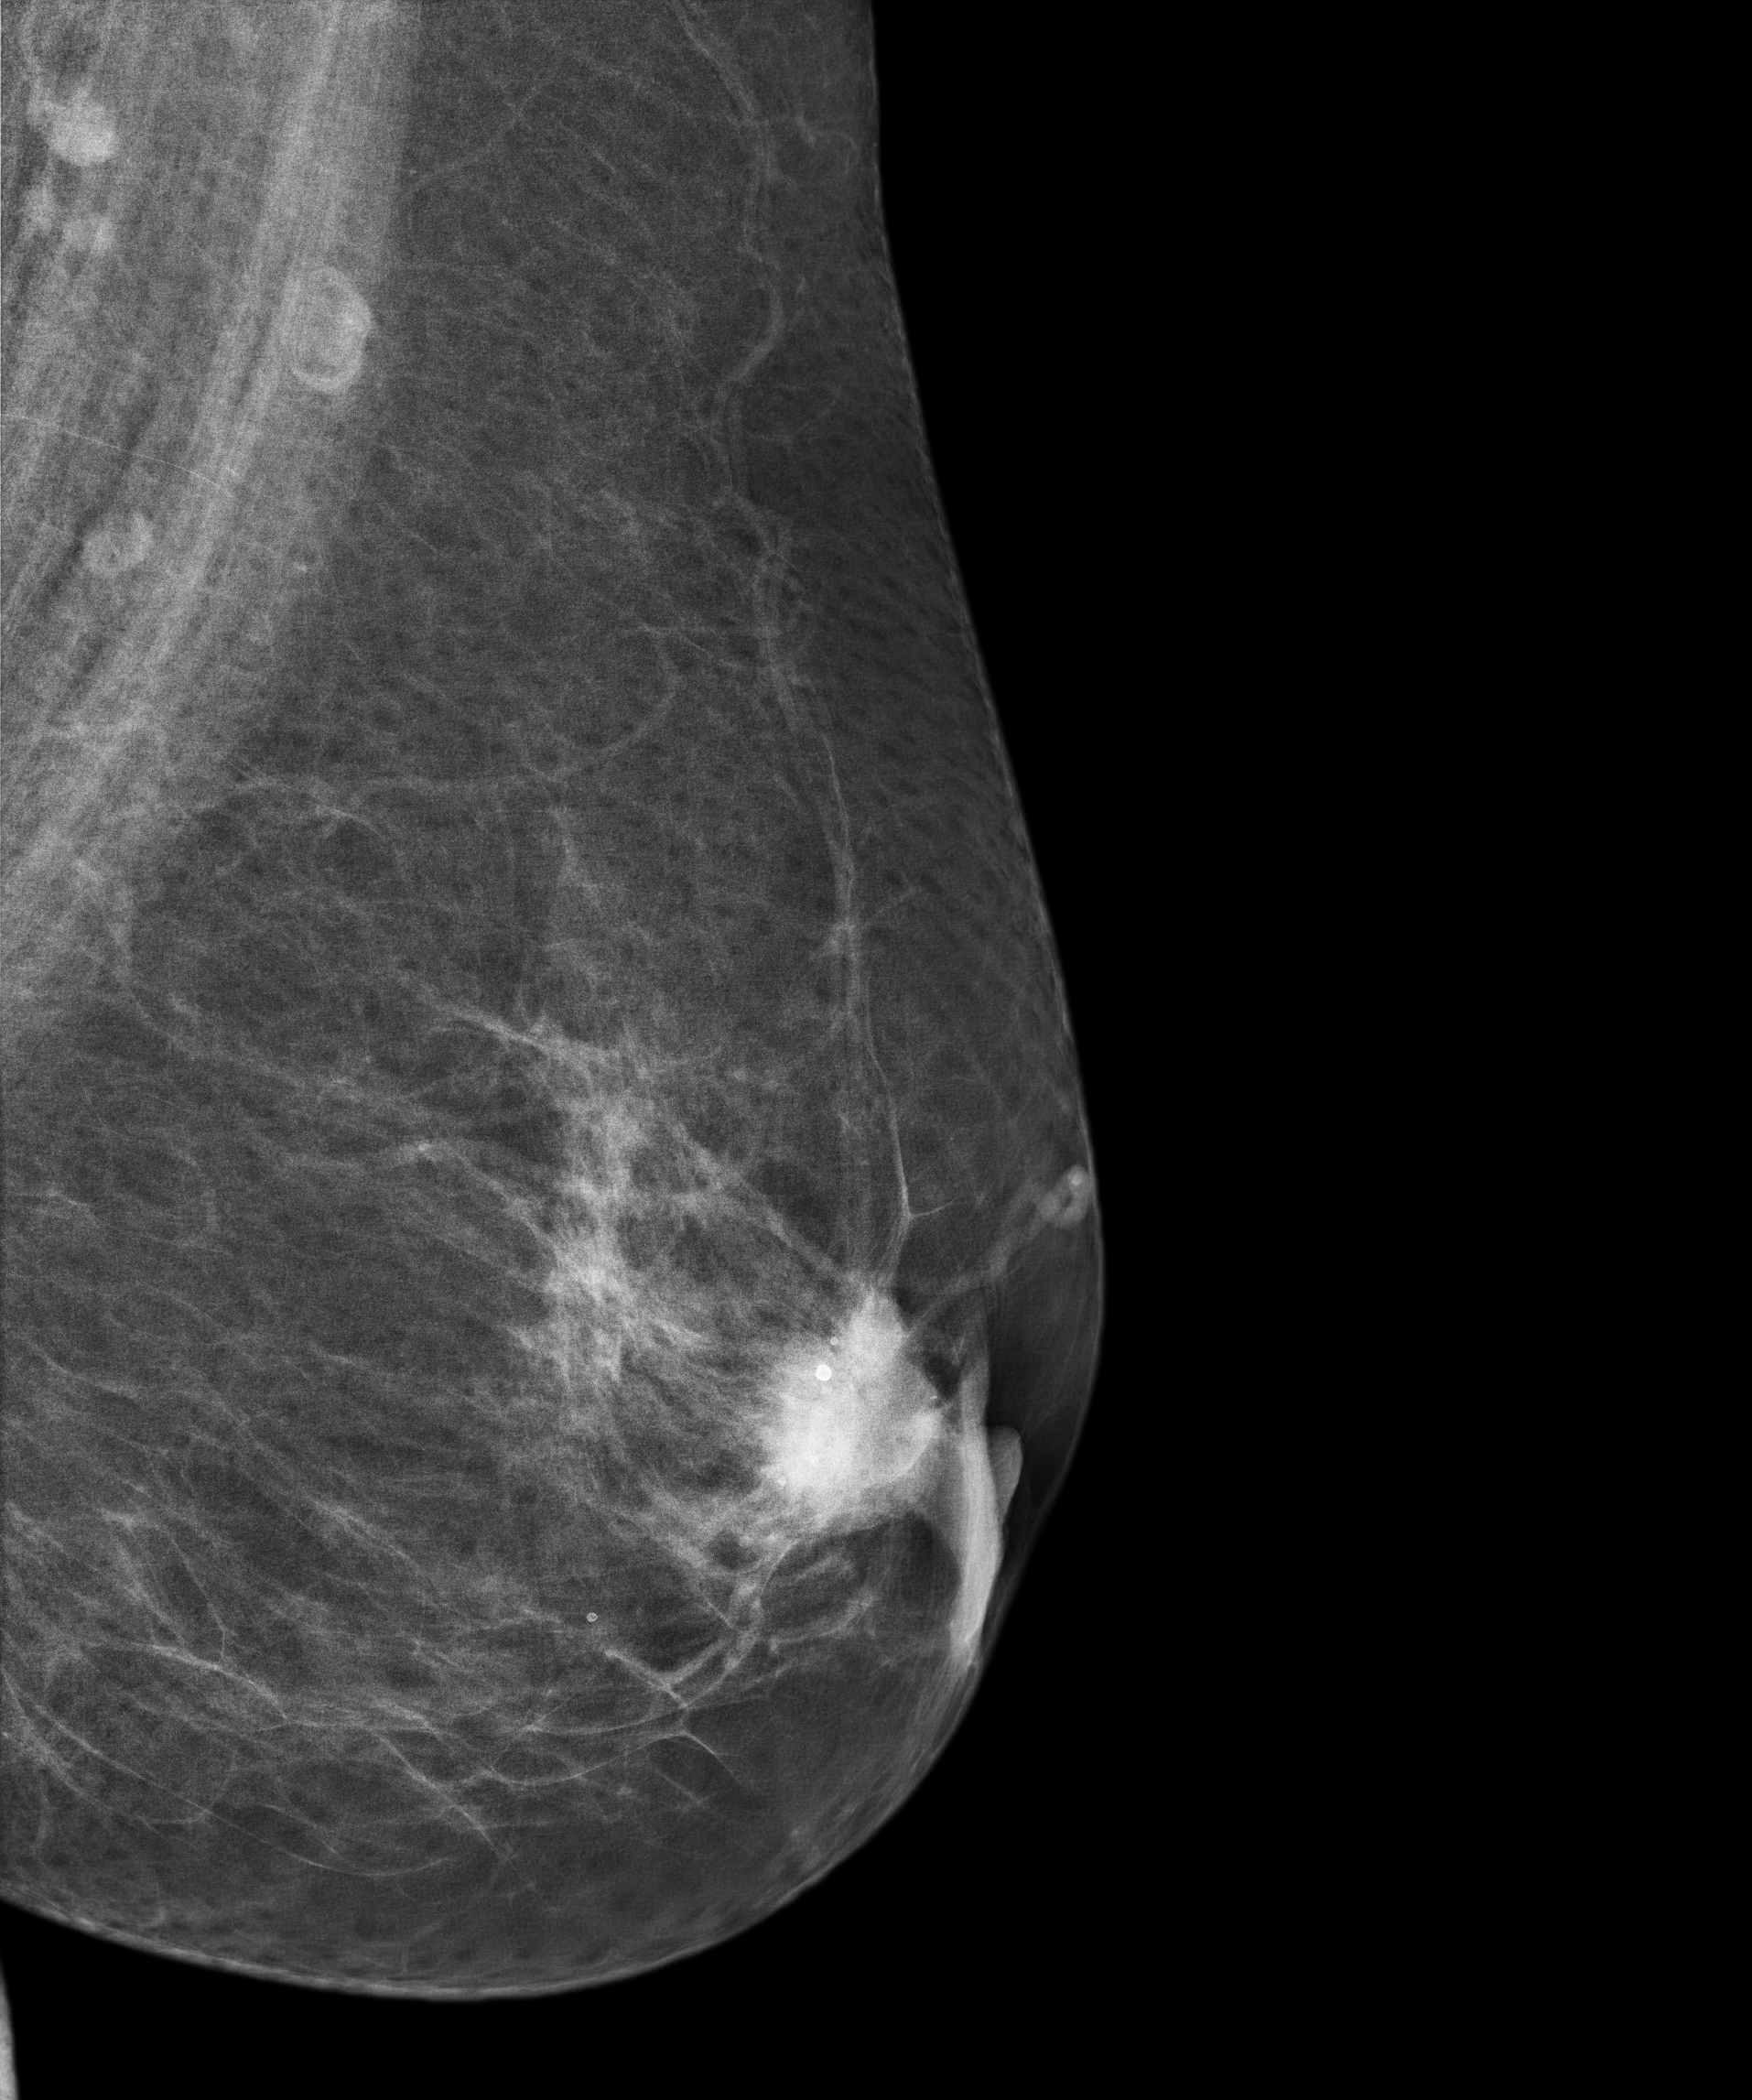
Mammogram, left breast, MLO view. 62 y/o patient.
This breast has a mass and calcifications, biopsy-confirmed malignant. Molecular subtype: luminal A.